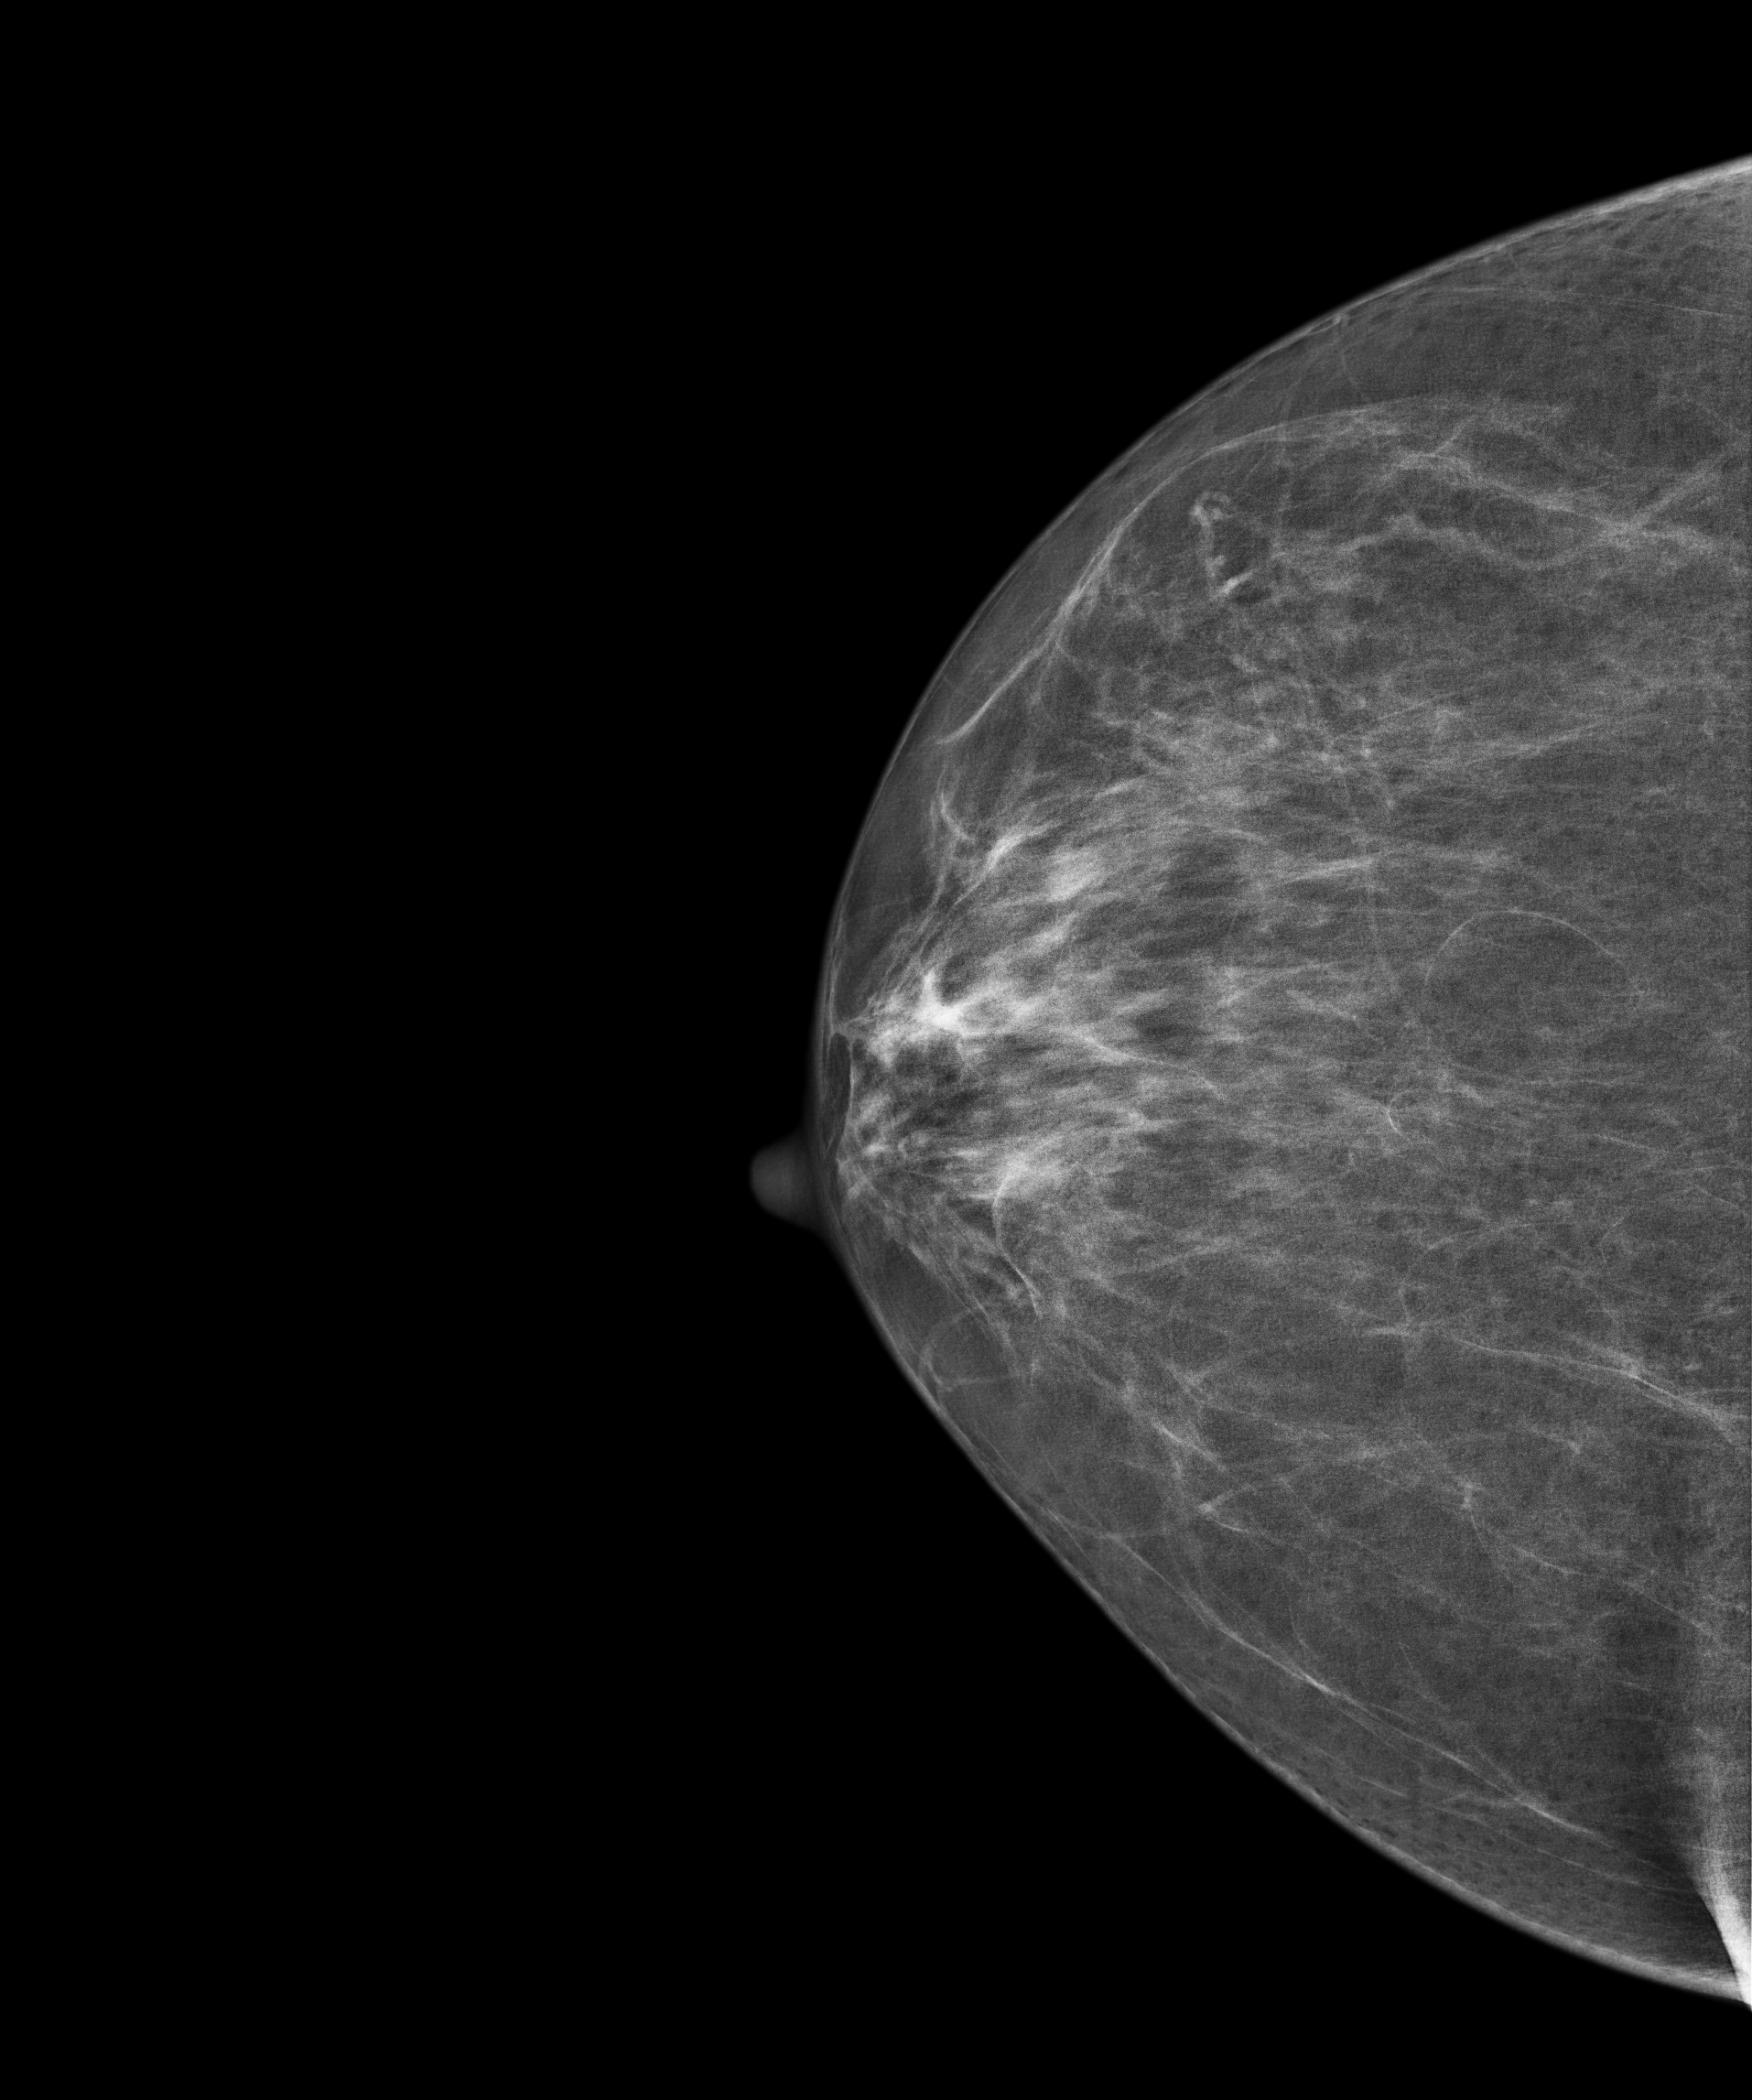
Digital mammography. Right breast, cranio-caudal projection. Patient age 63.
Contralateral breast — no documented abnormality on this side.